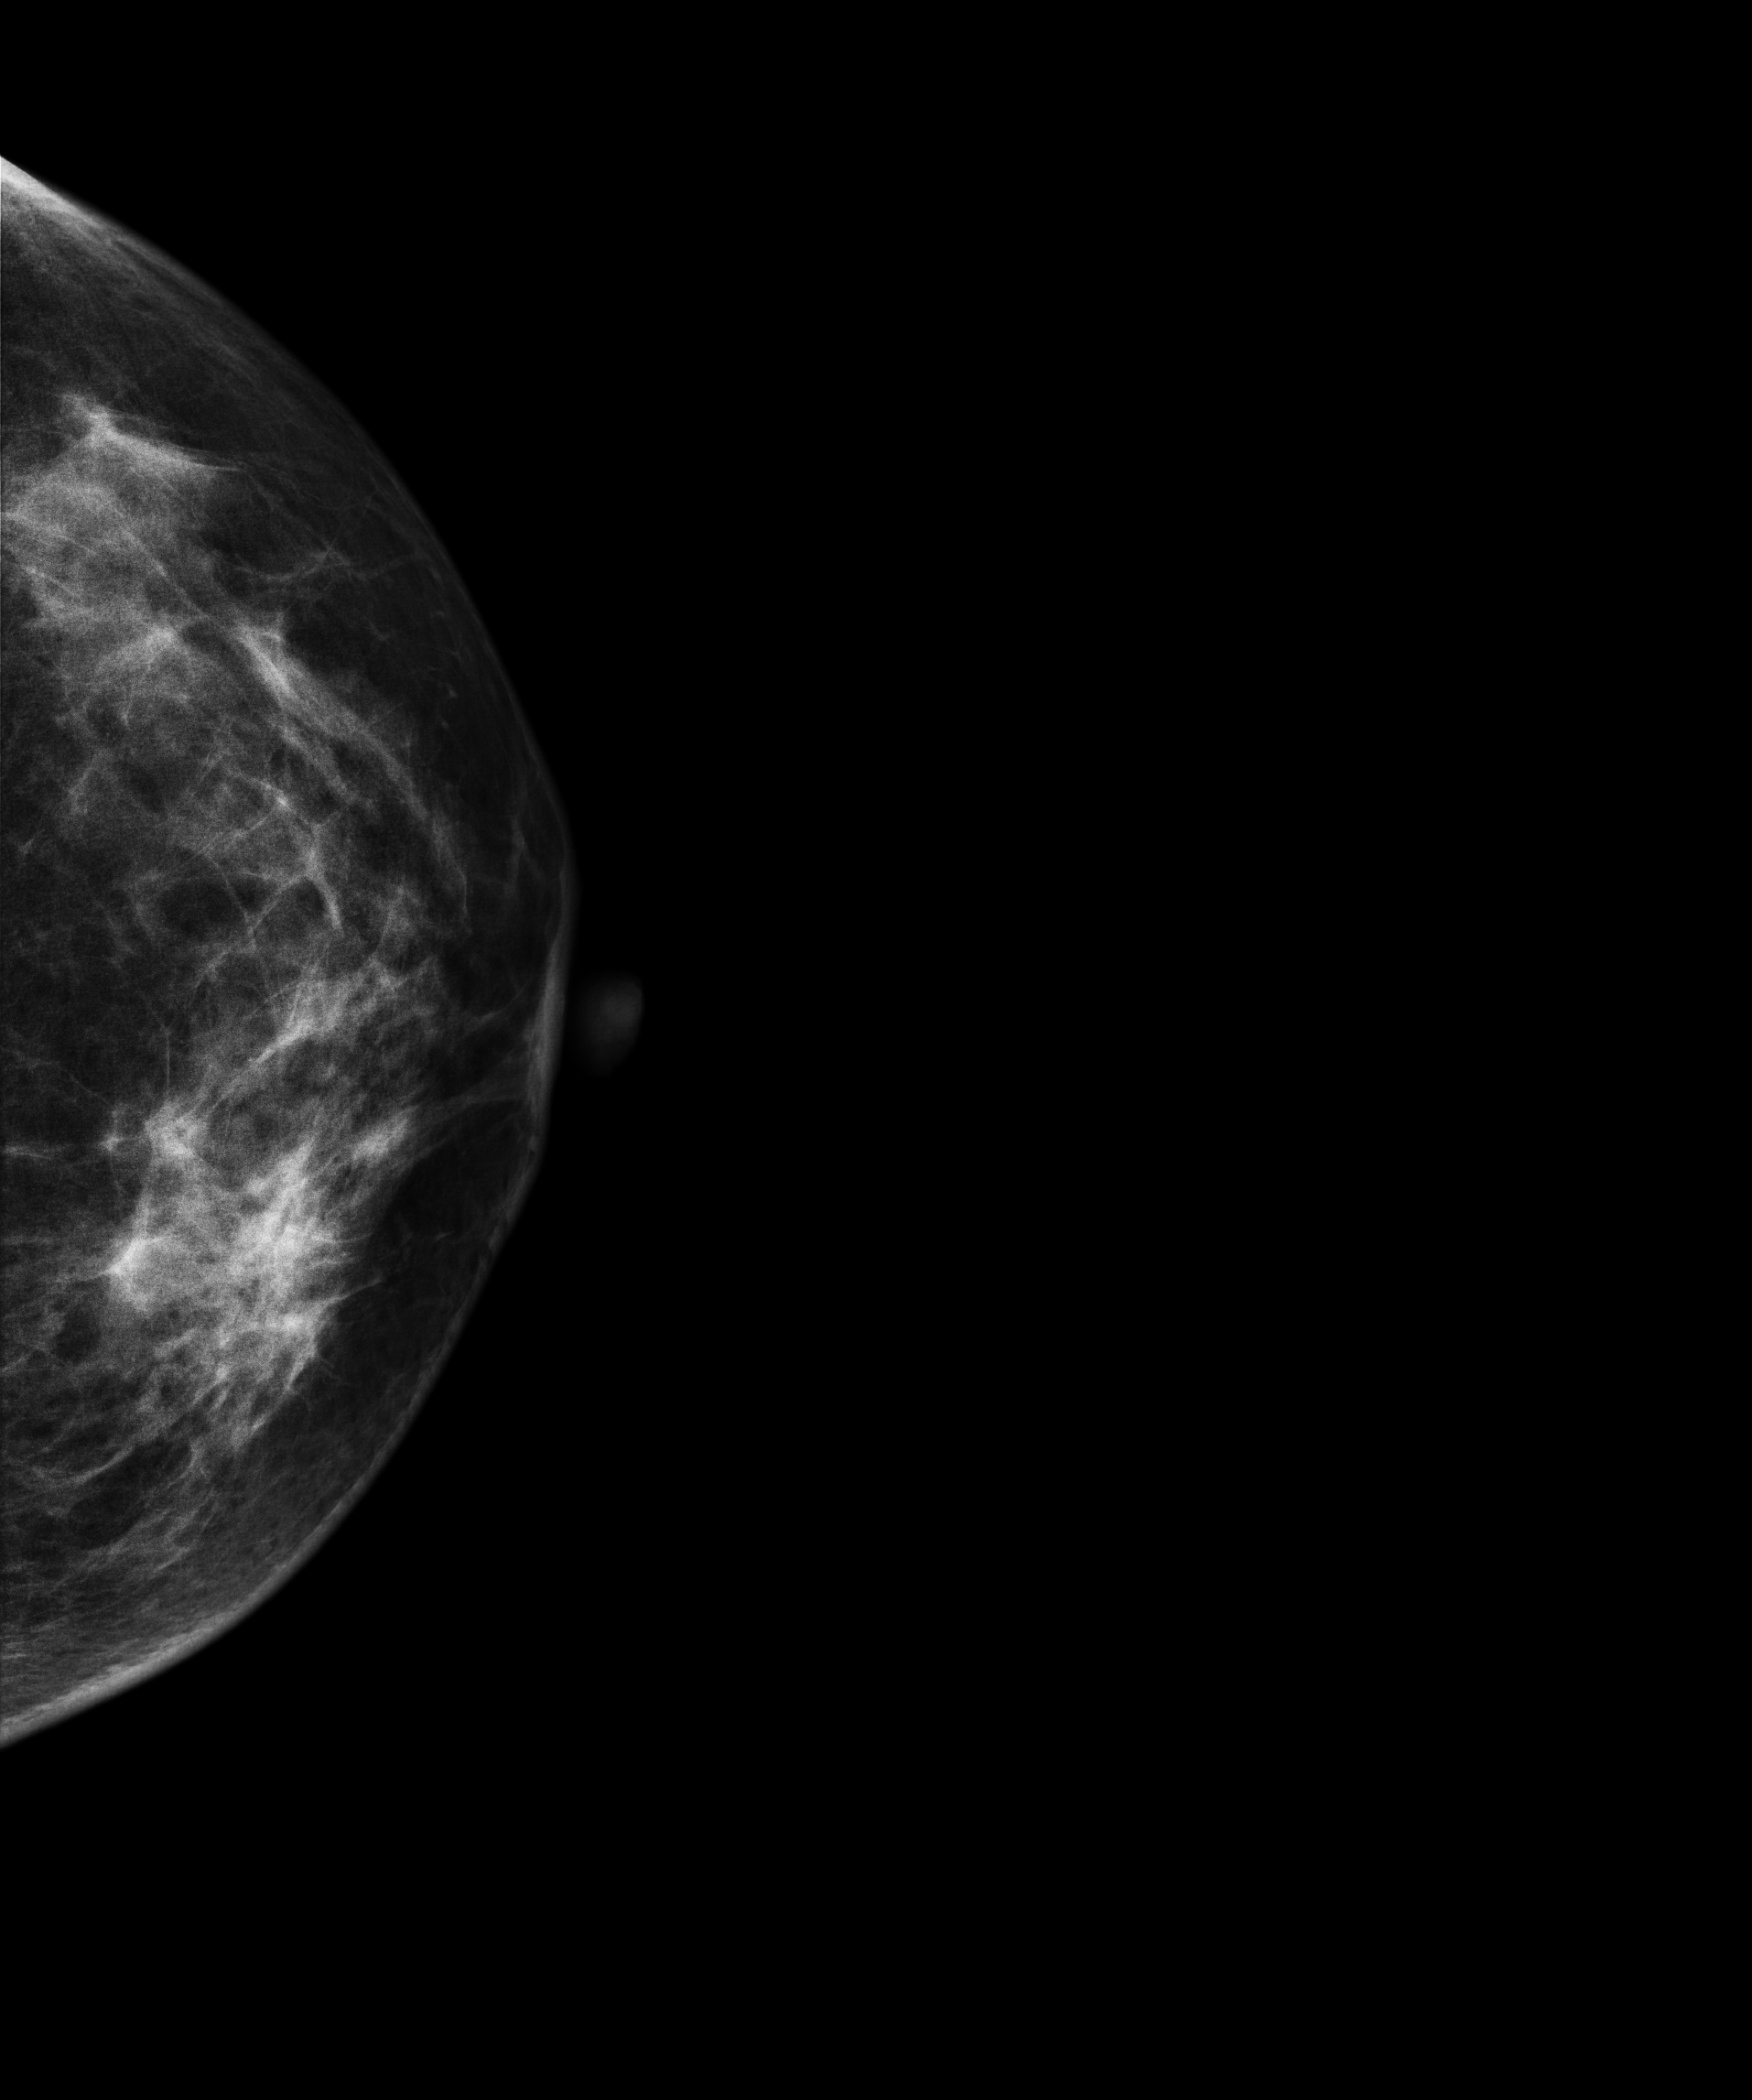
Digital mammography. Left breast, cranio-caudal projection. Patient age 42.
This breast has a mass, biopsy-proven malignant.